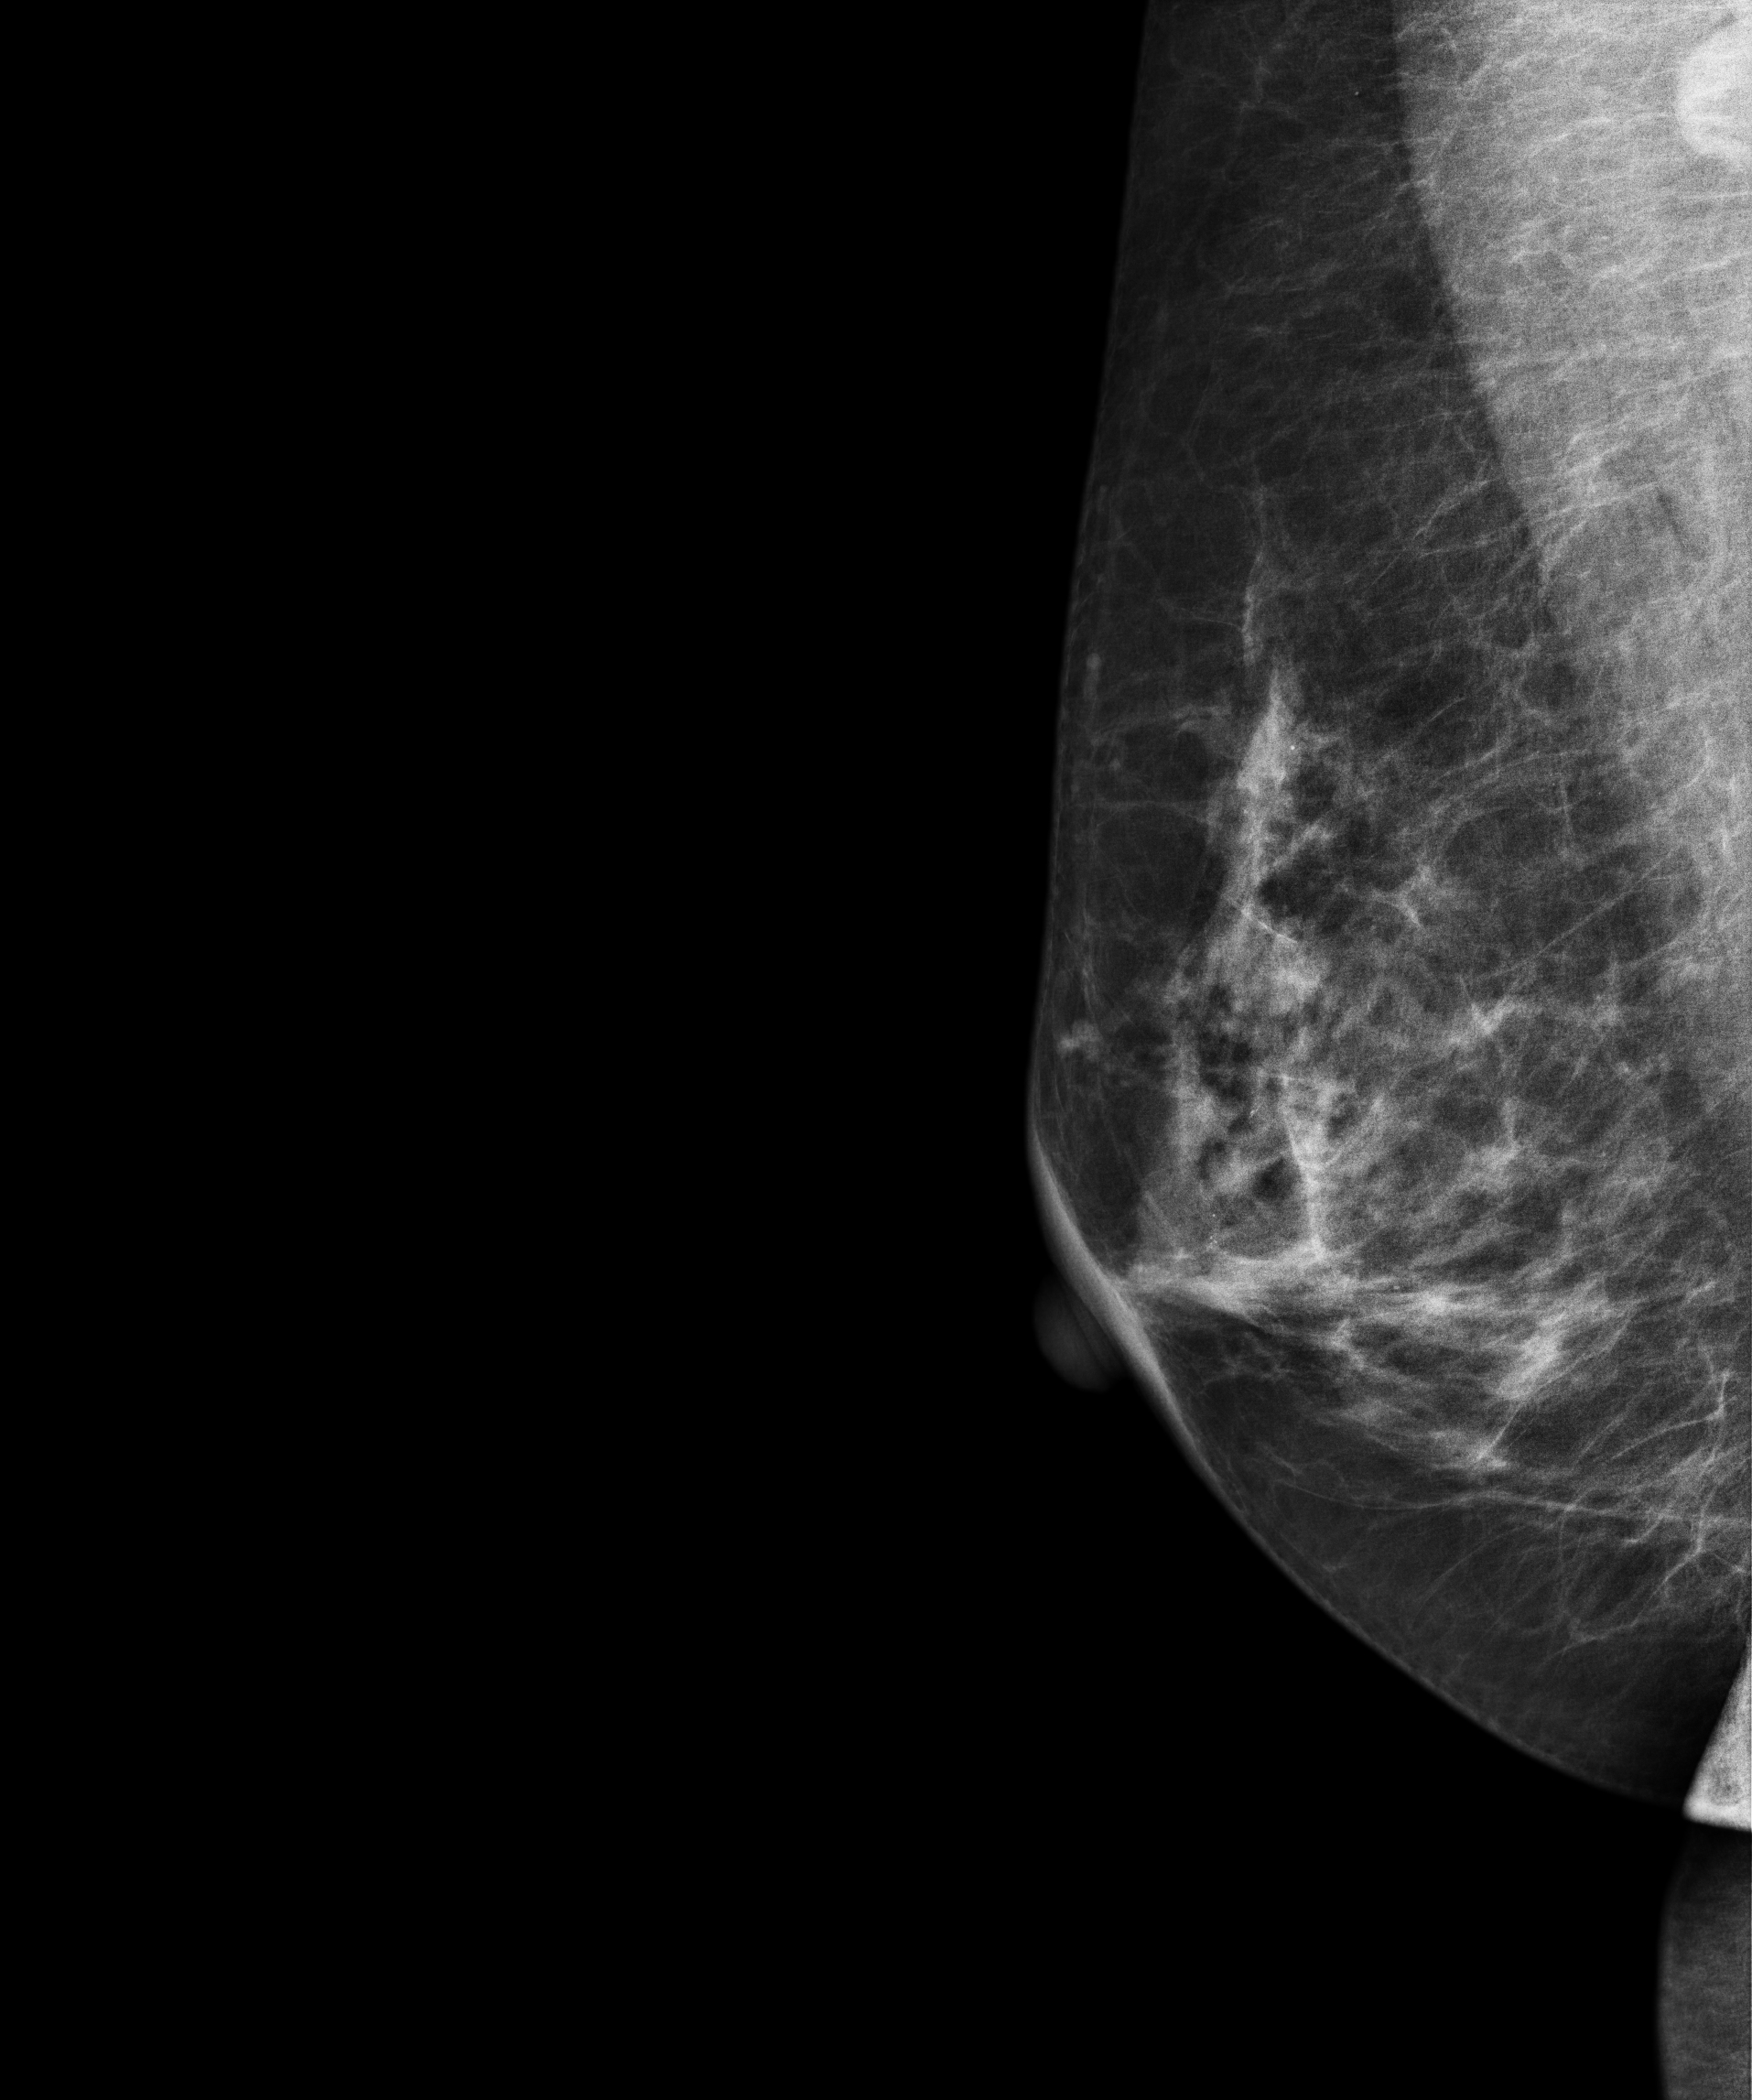
Digital mammography. Right breast, MLO projection. 57-year-old patient.
This breast has a mass and calcifications, histologically confirmed malignant.